Mammogram, right breast, MLO view. 42-year-old patient.
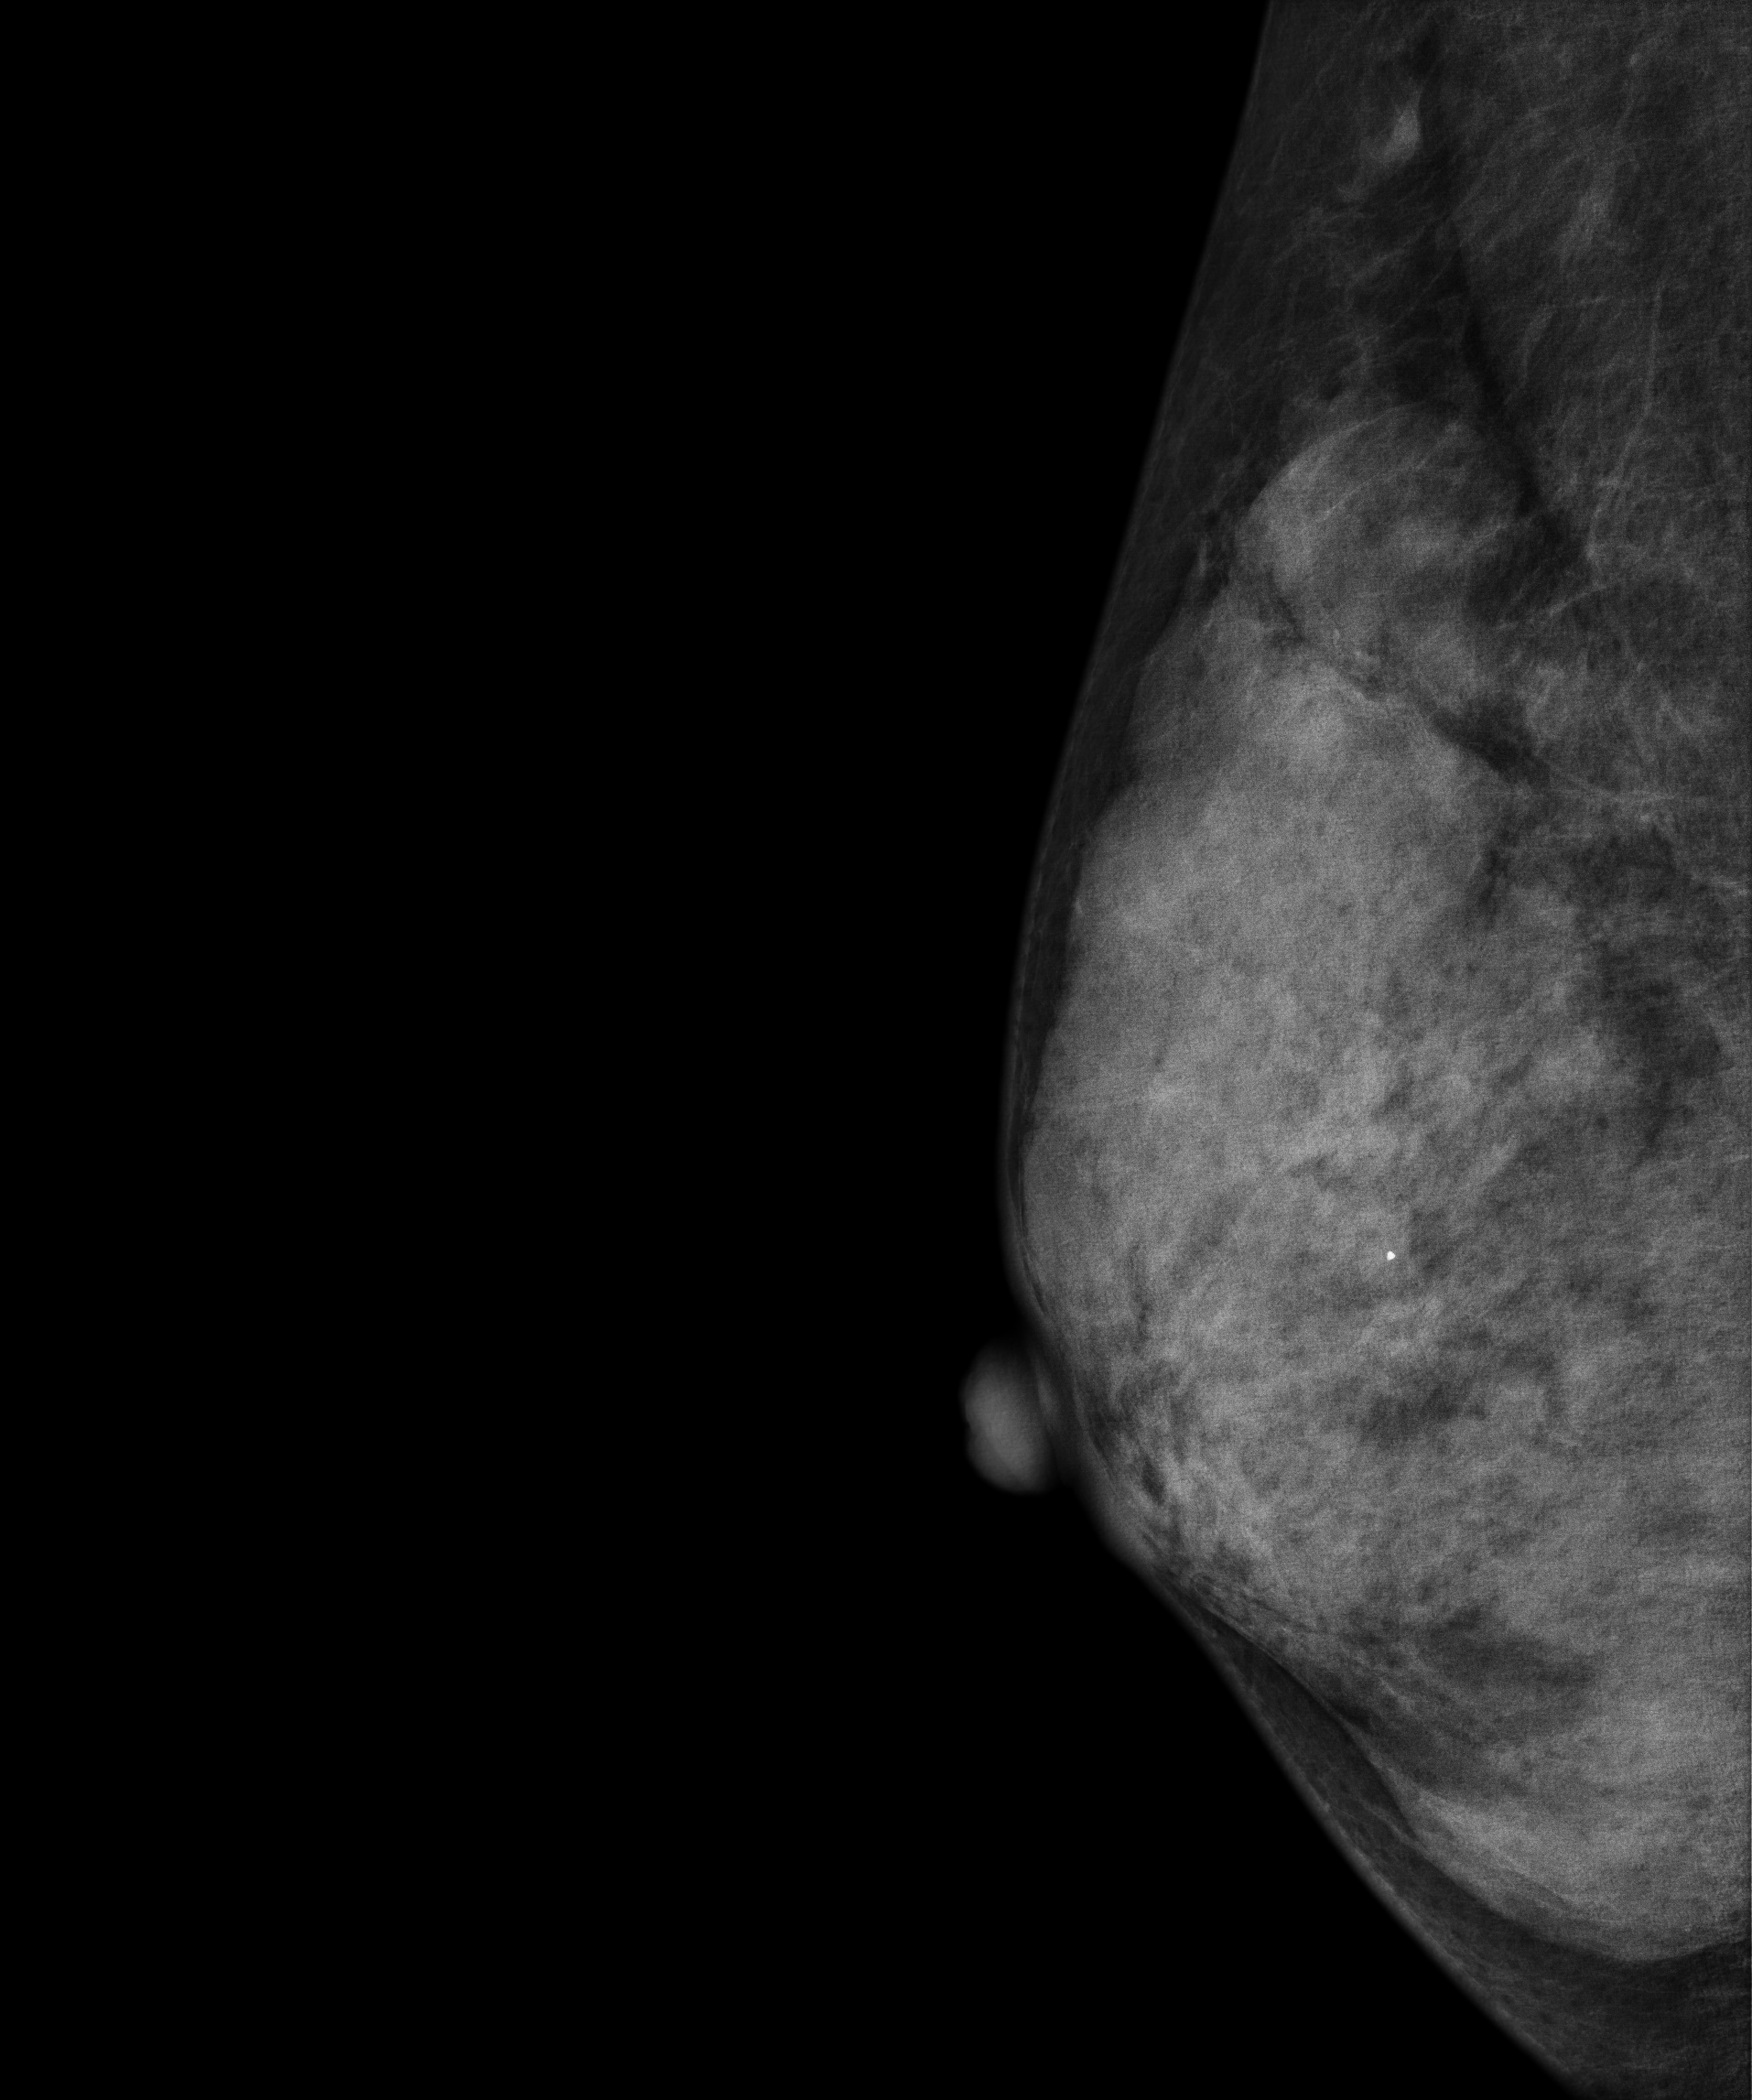
Contralateral breast — no documented abnormality on this side.